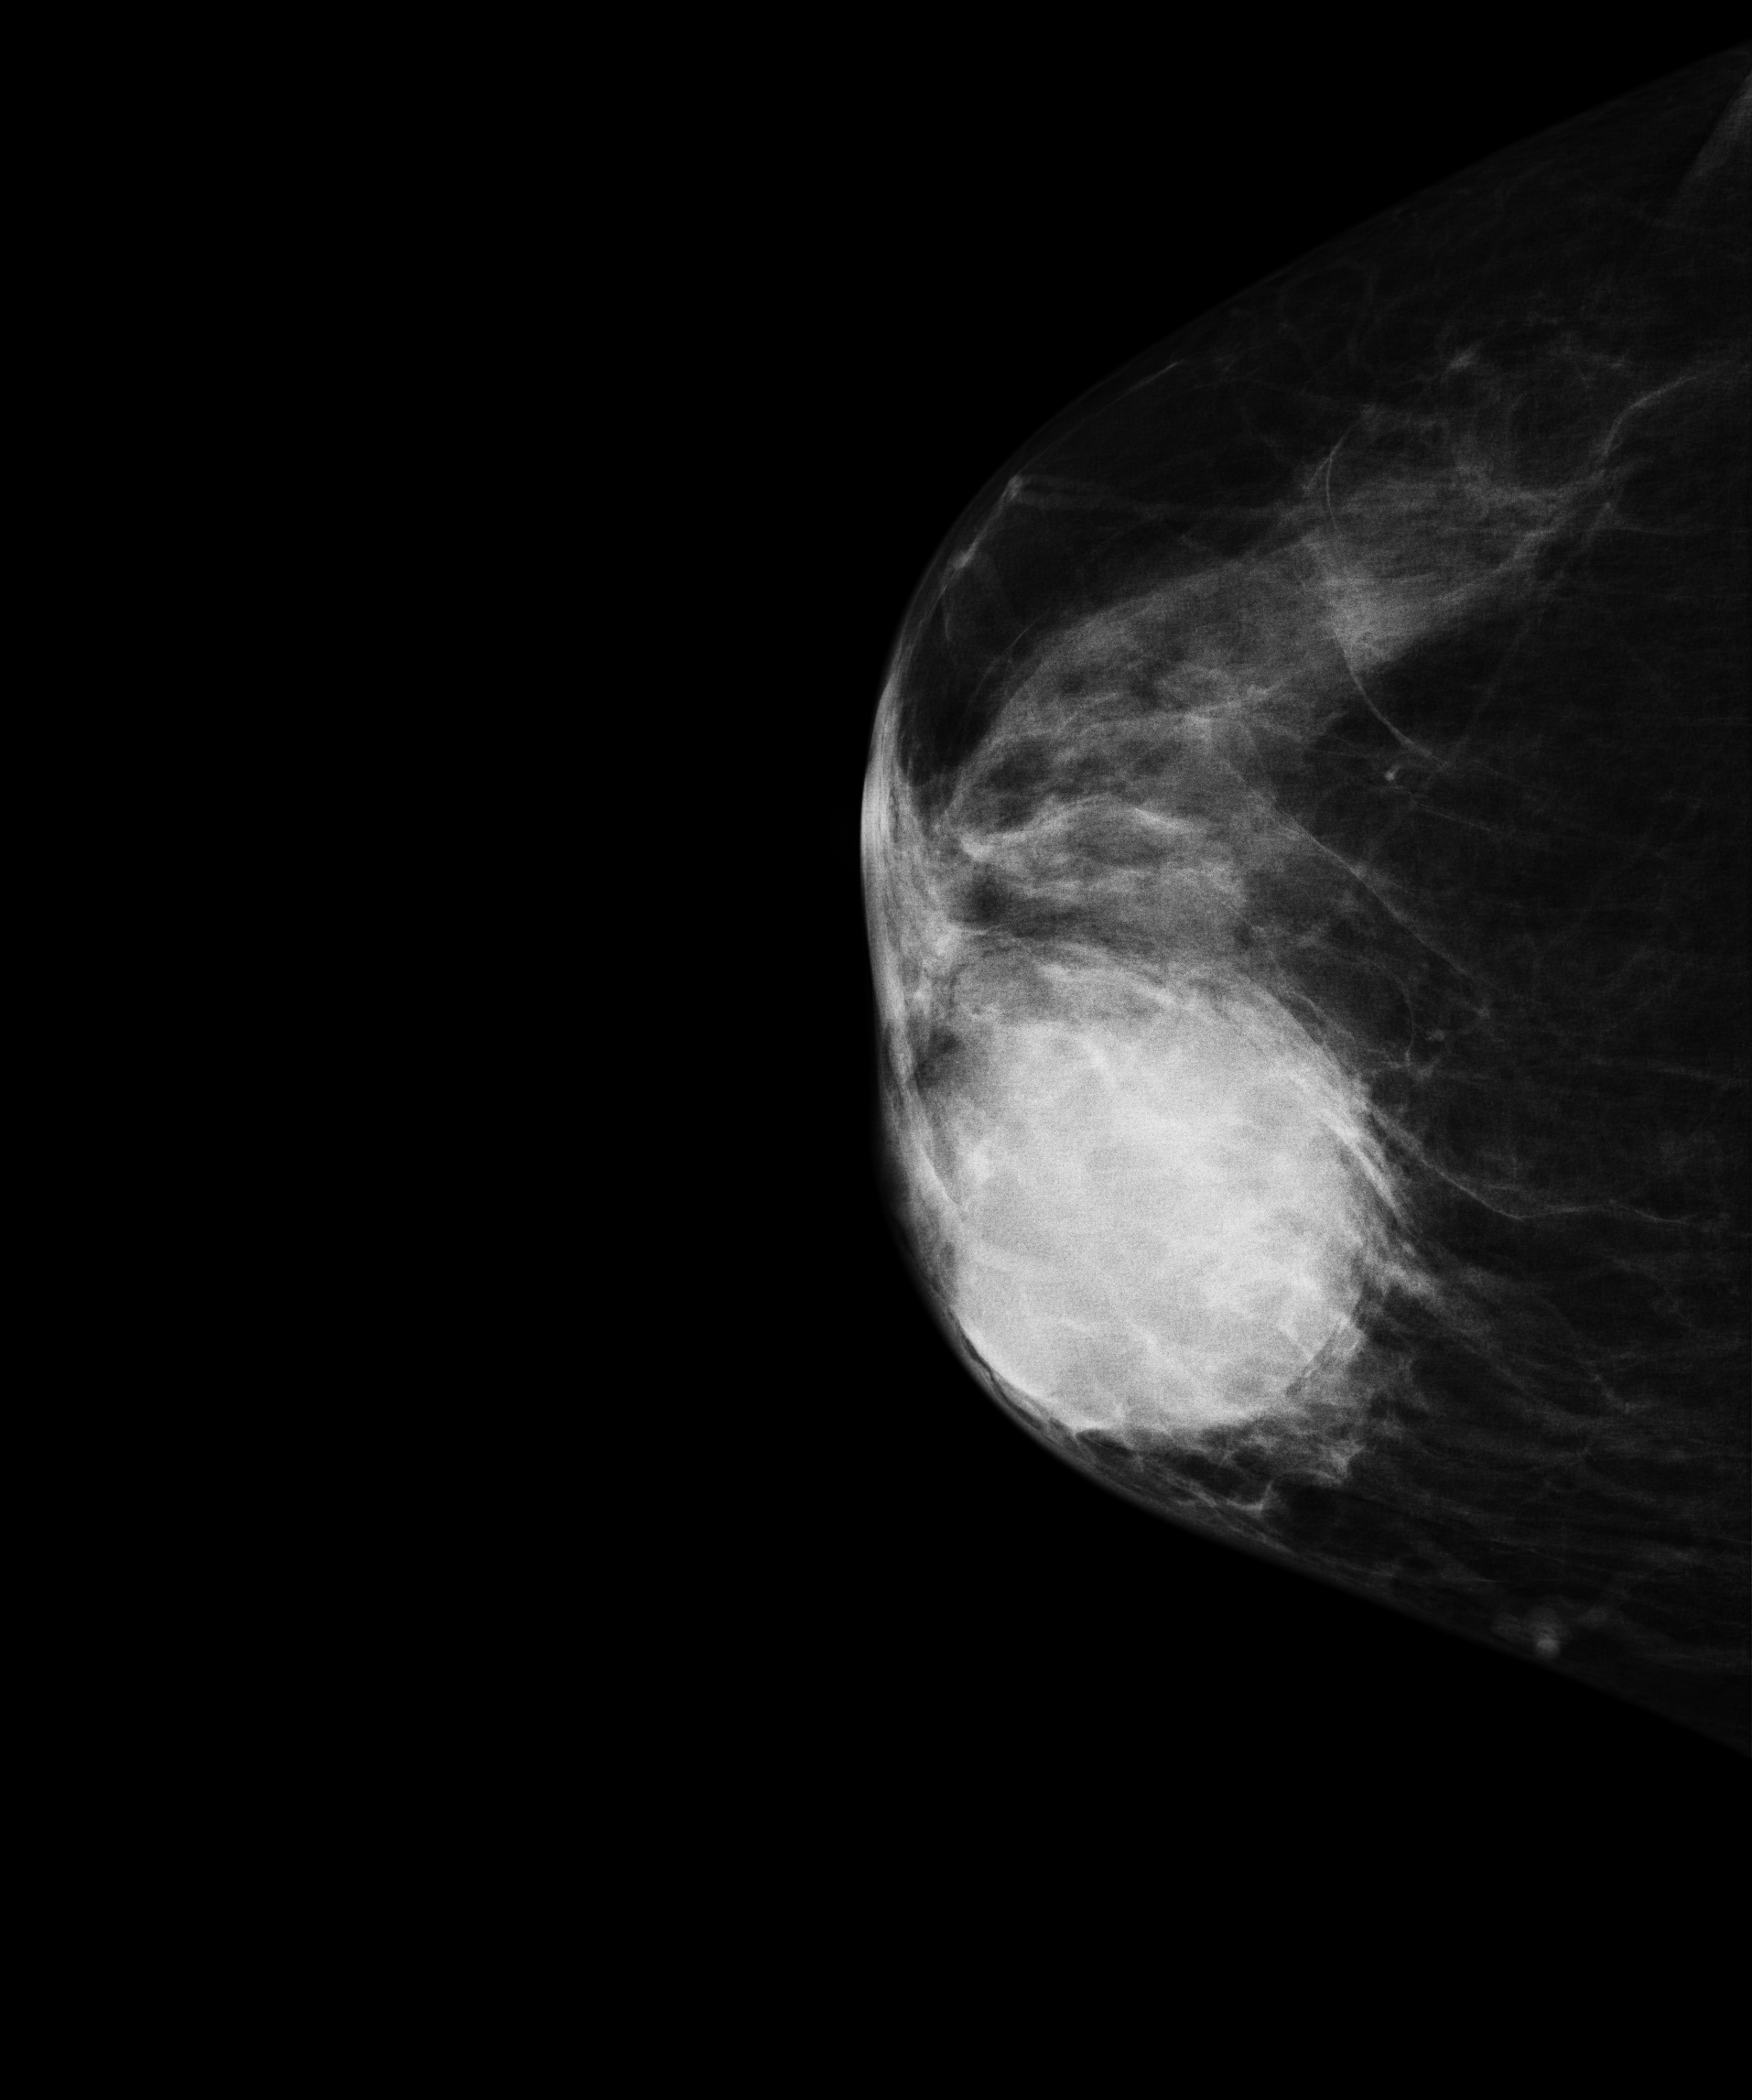
Mammogram — right CC. 58-year-old patient.
This breast has a mass, biopsy-confirmed malignant. Molecular subtype: triple-negative.